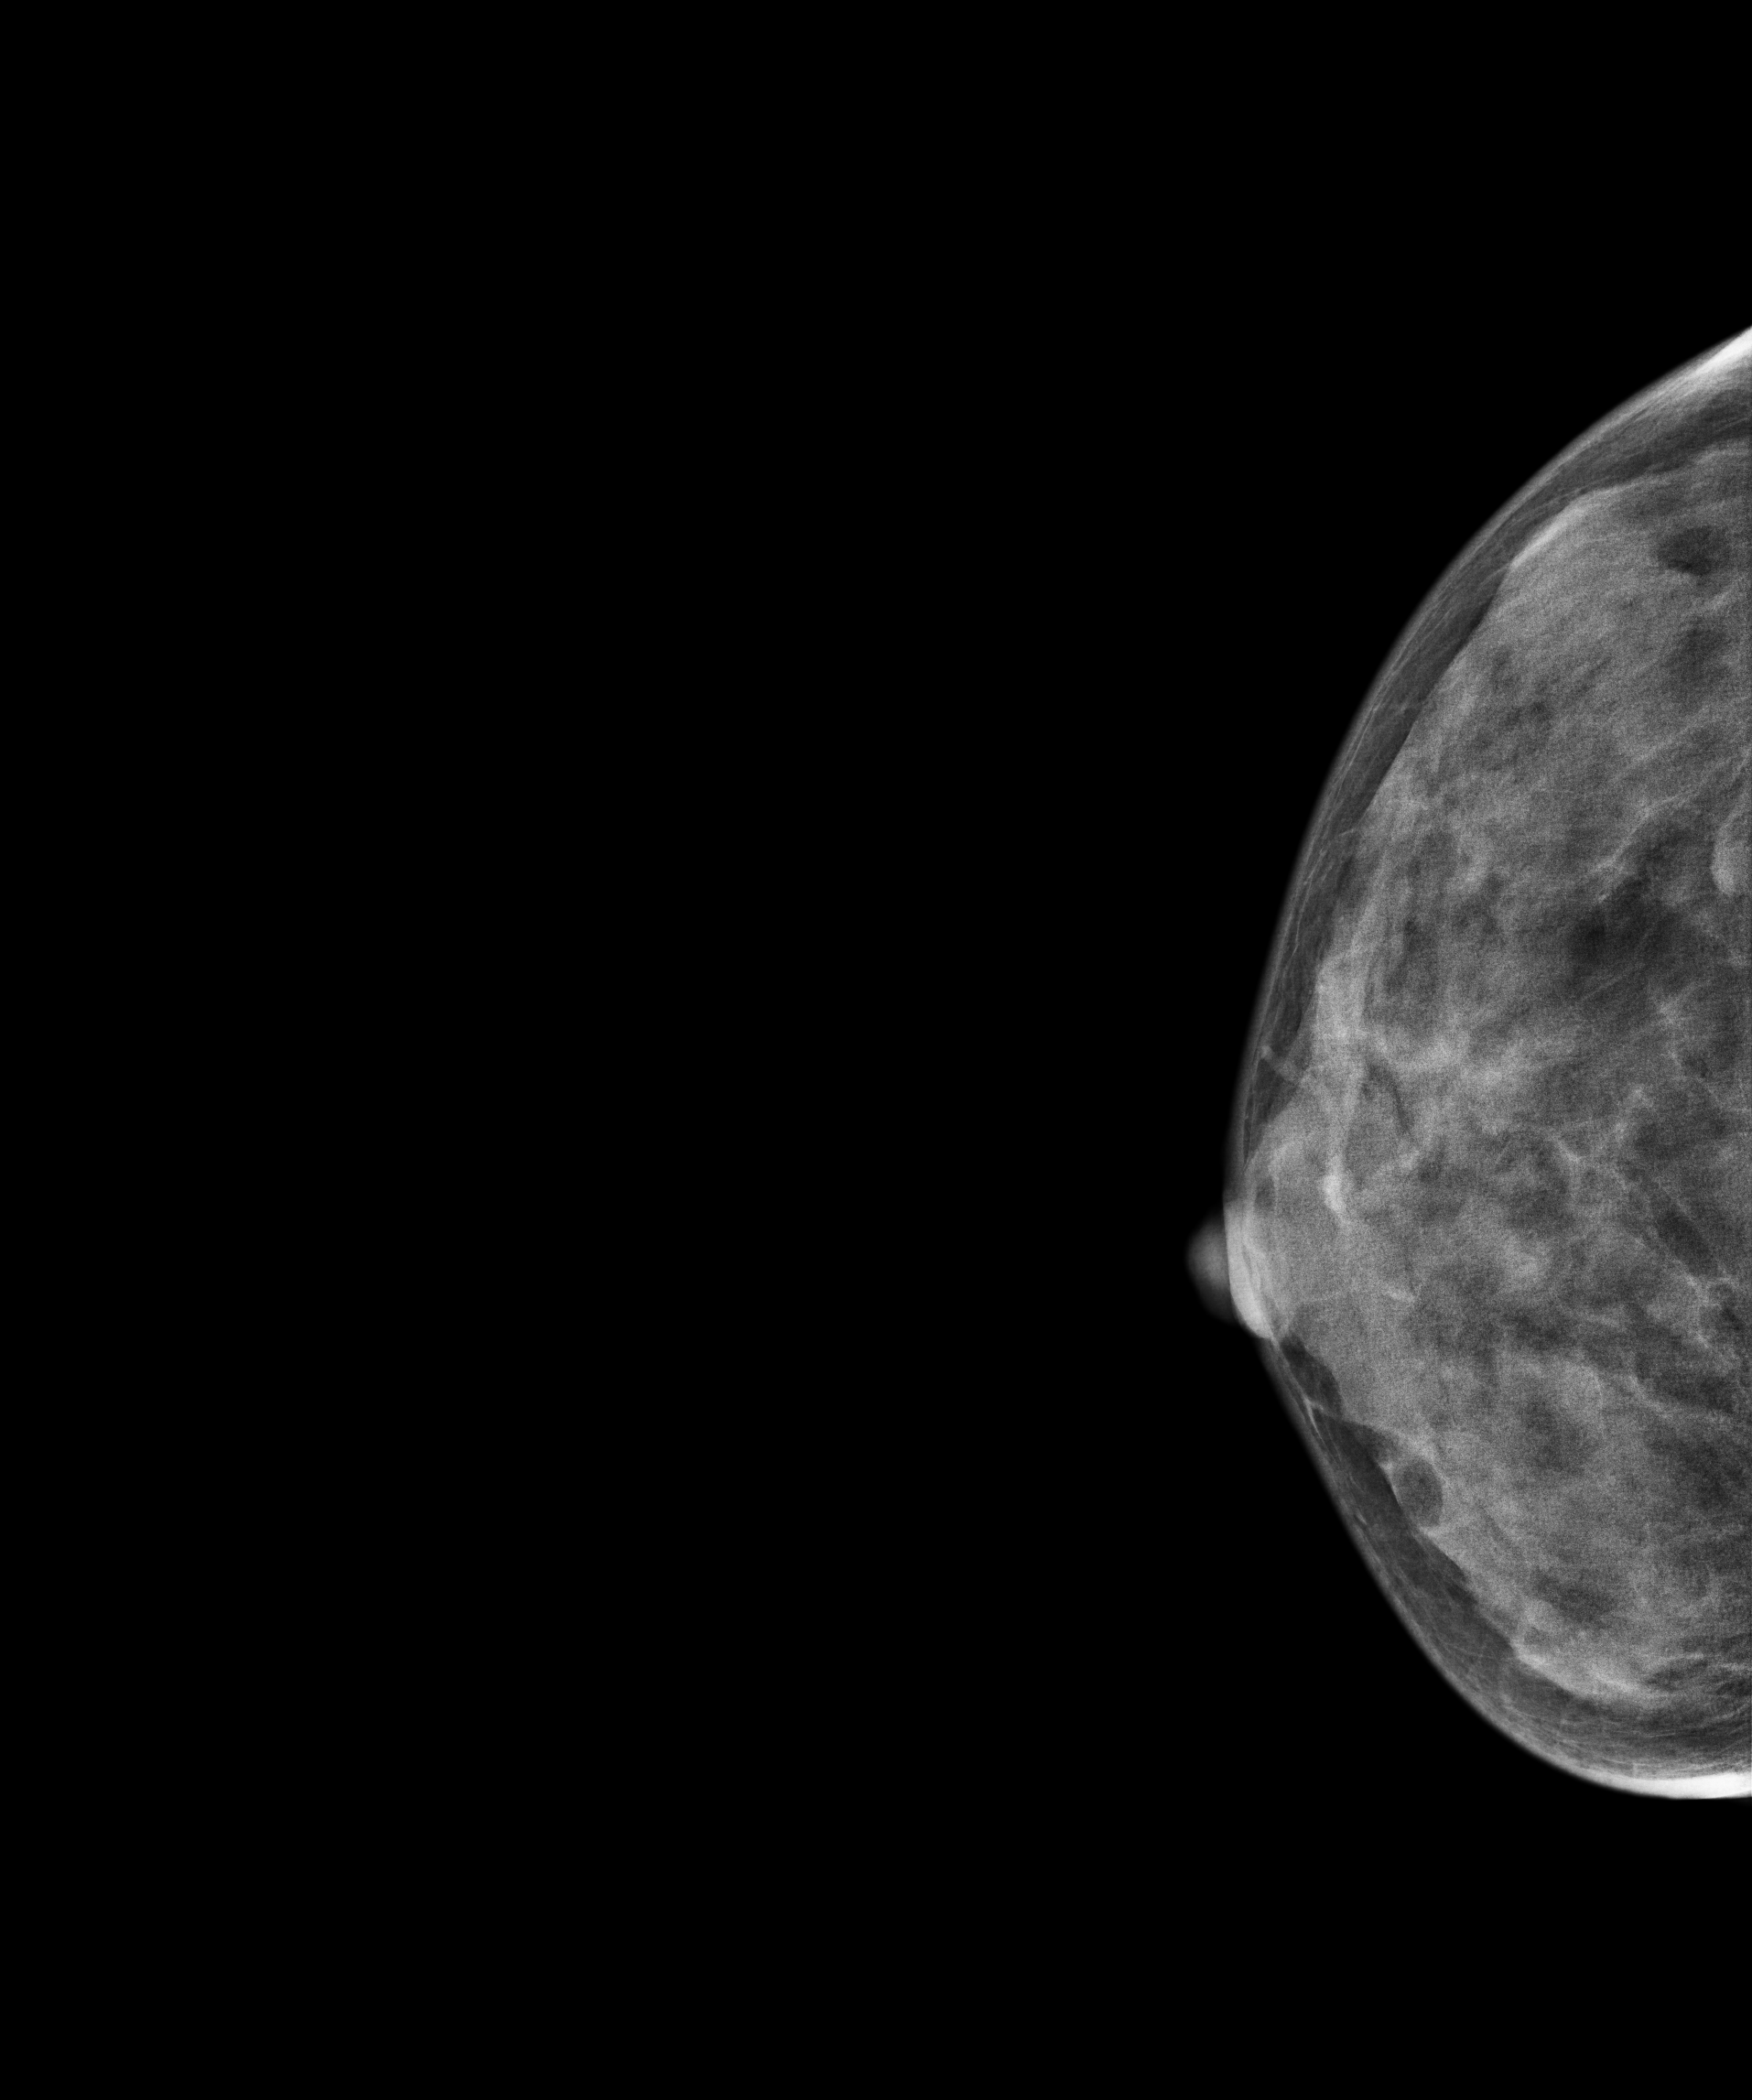
Cranio-caudal mammogram of the right breast. 41 y/o patient.
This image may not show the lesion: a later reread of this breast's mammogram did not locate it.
This breast has a mass, biopsy-confirmed benign.